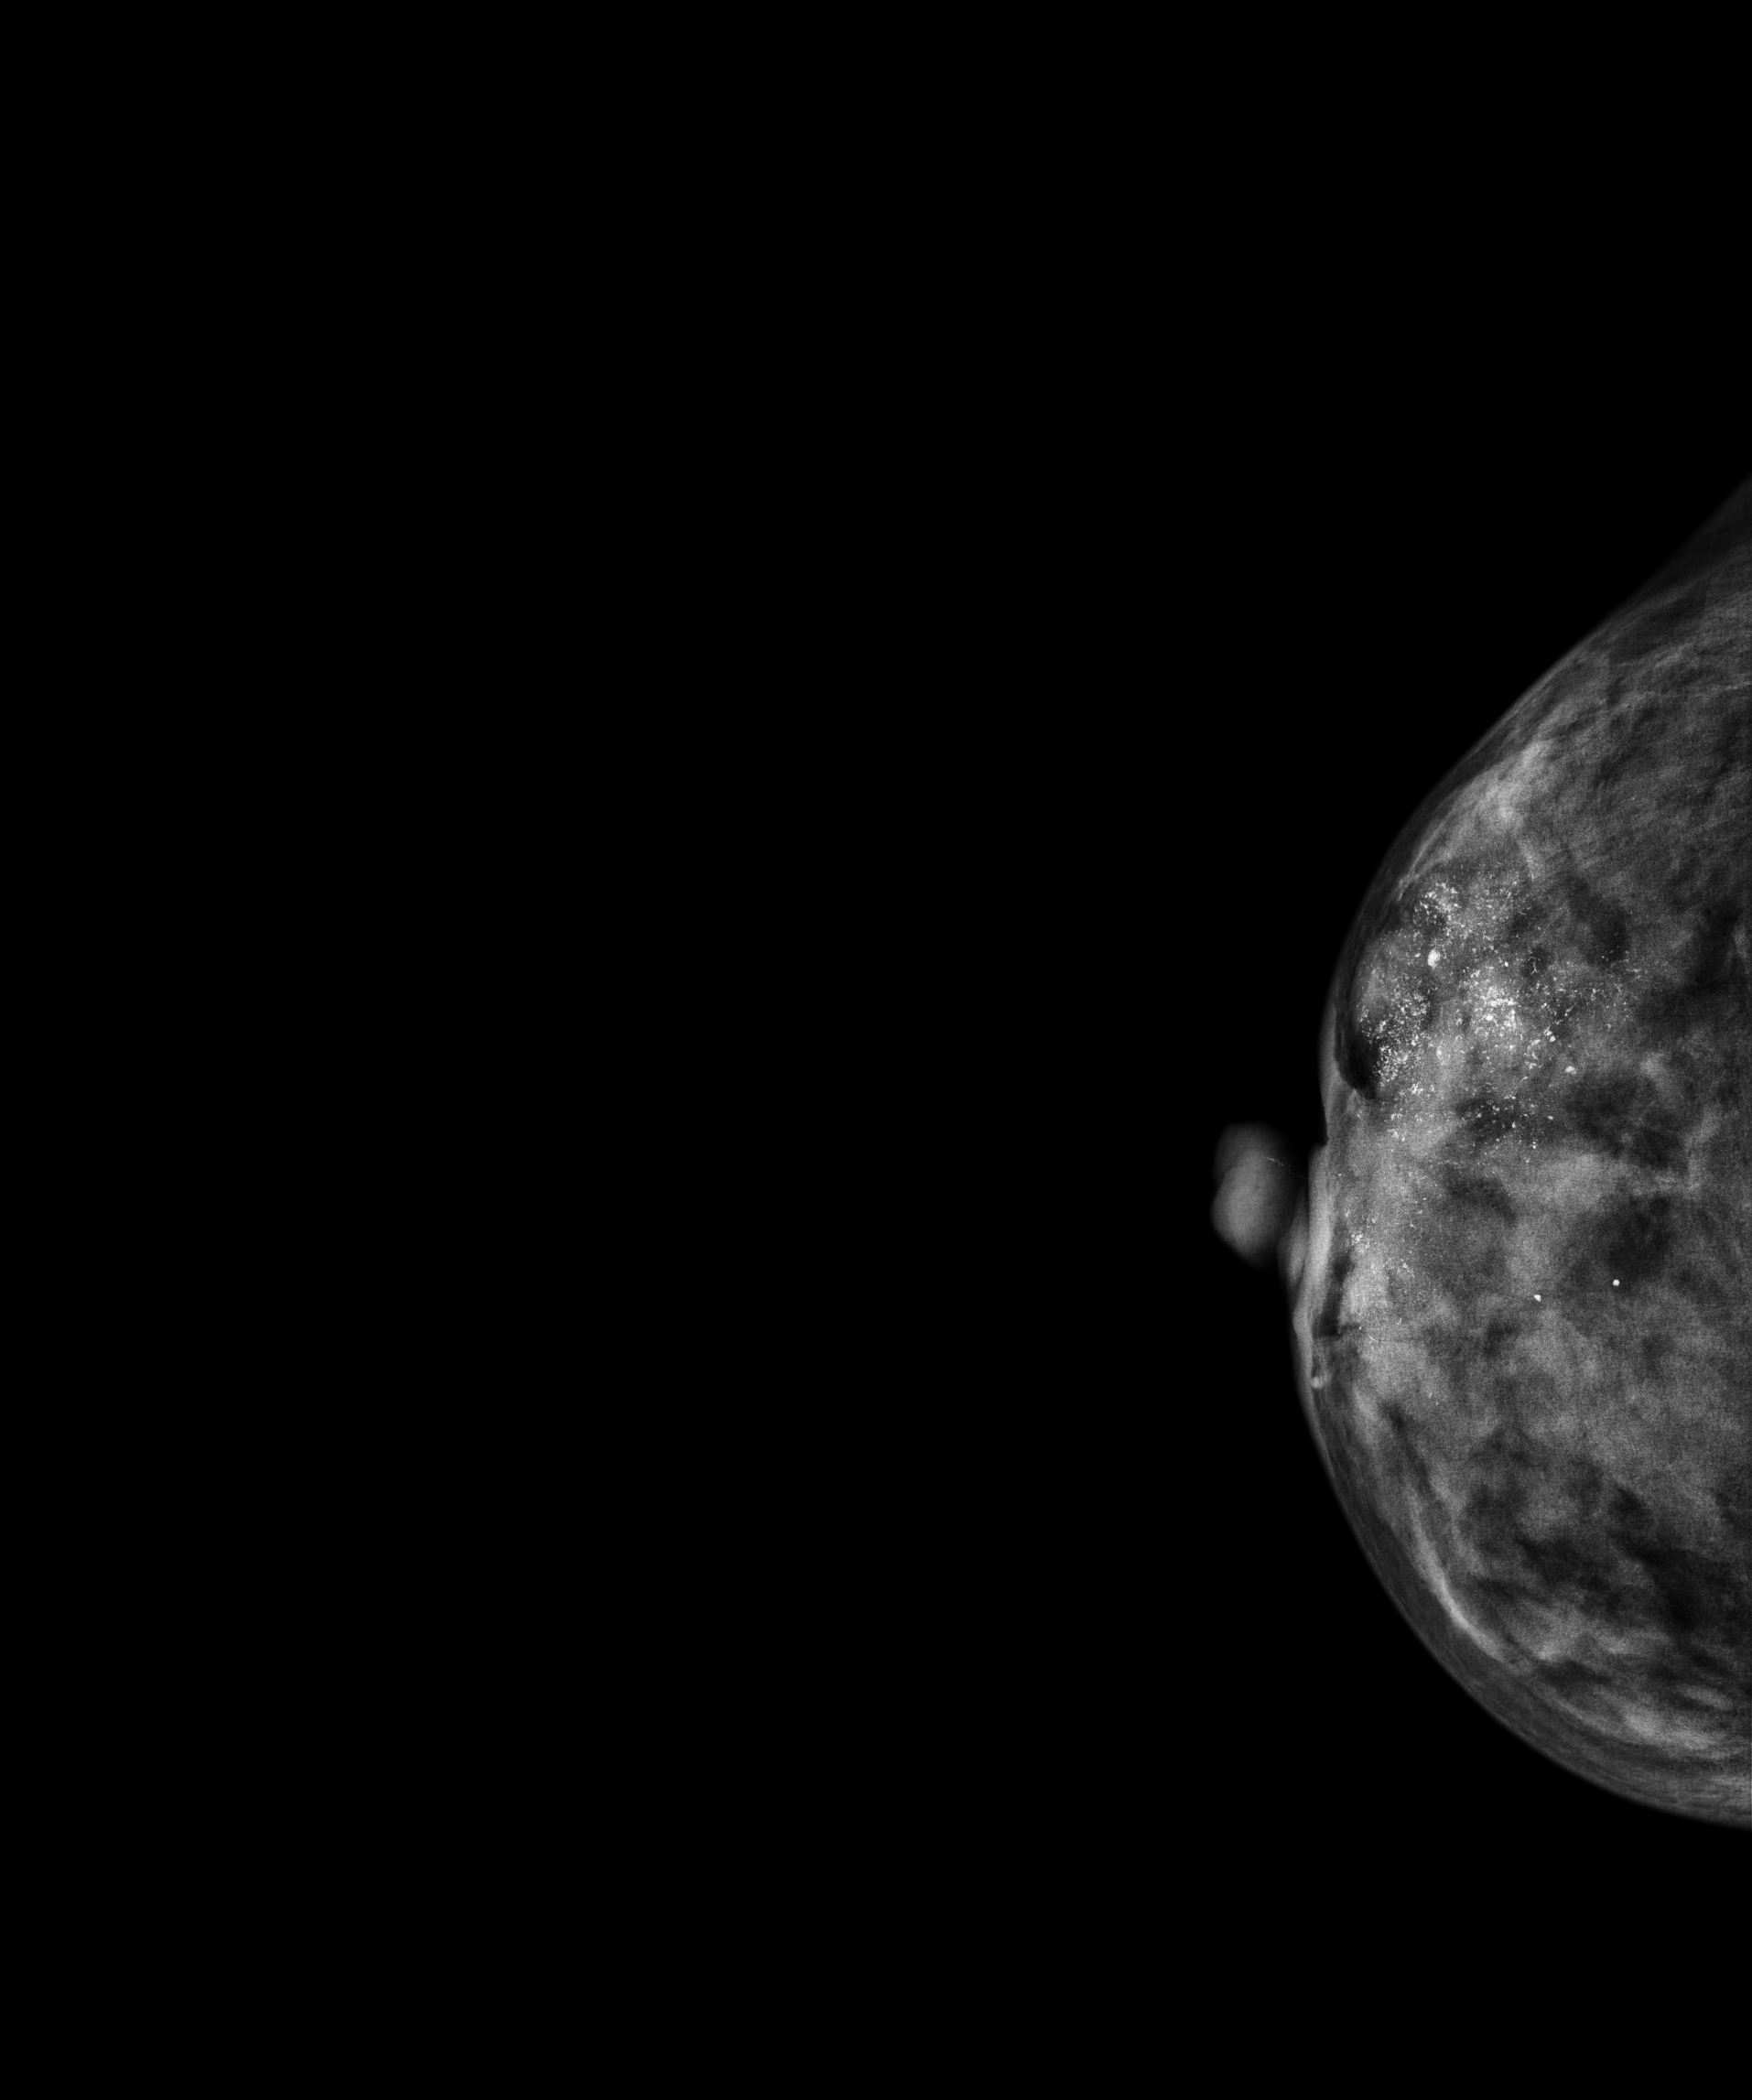
Digital mammography. Right breast, cranio-caudal projection. Patient age 46.
This breast has calcifications, histologically confirmed malignant. Molecular subtype: luminal A.